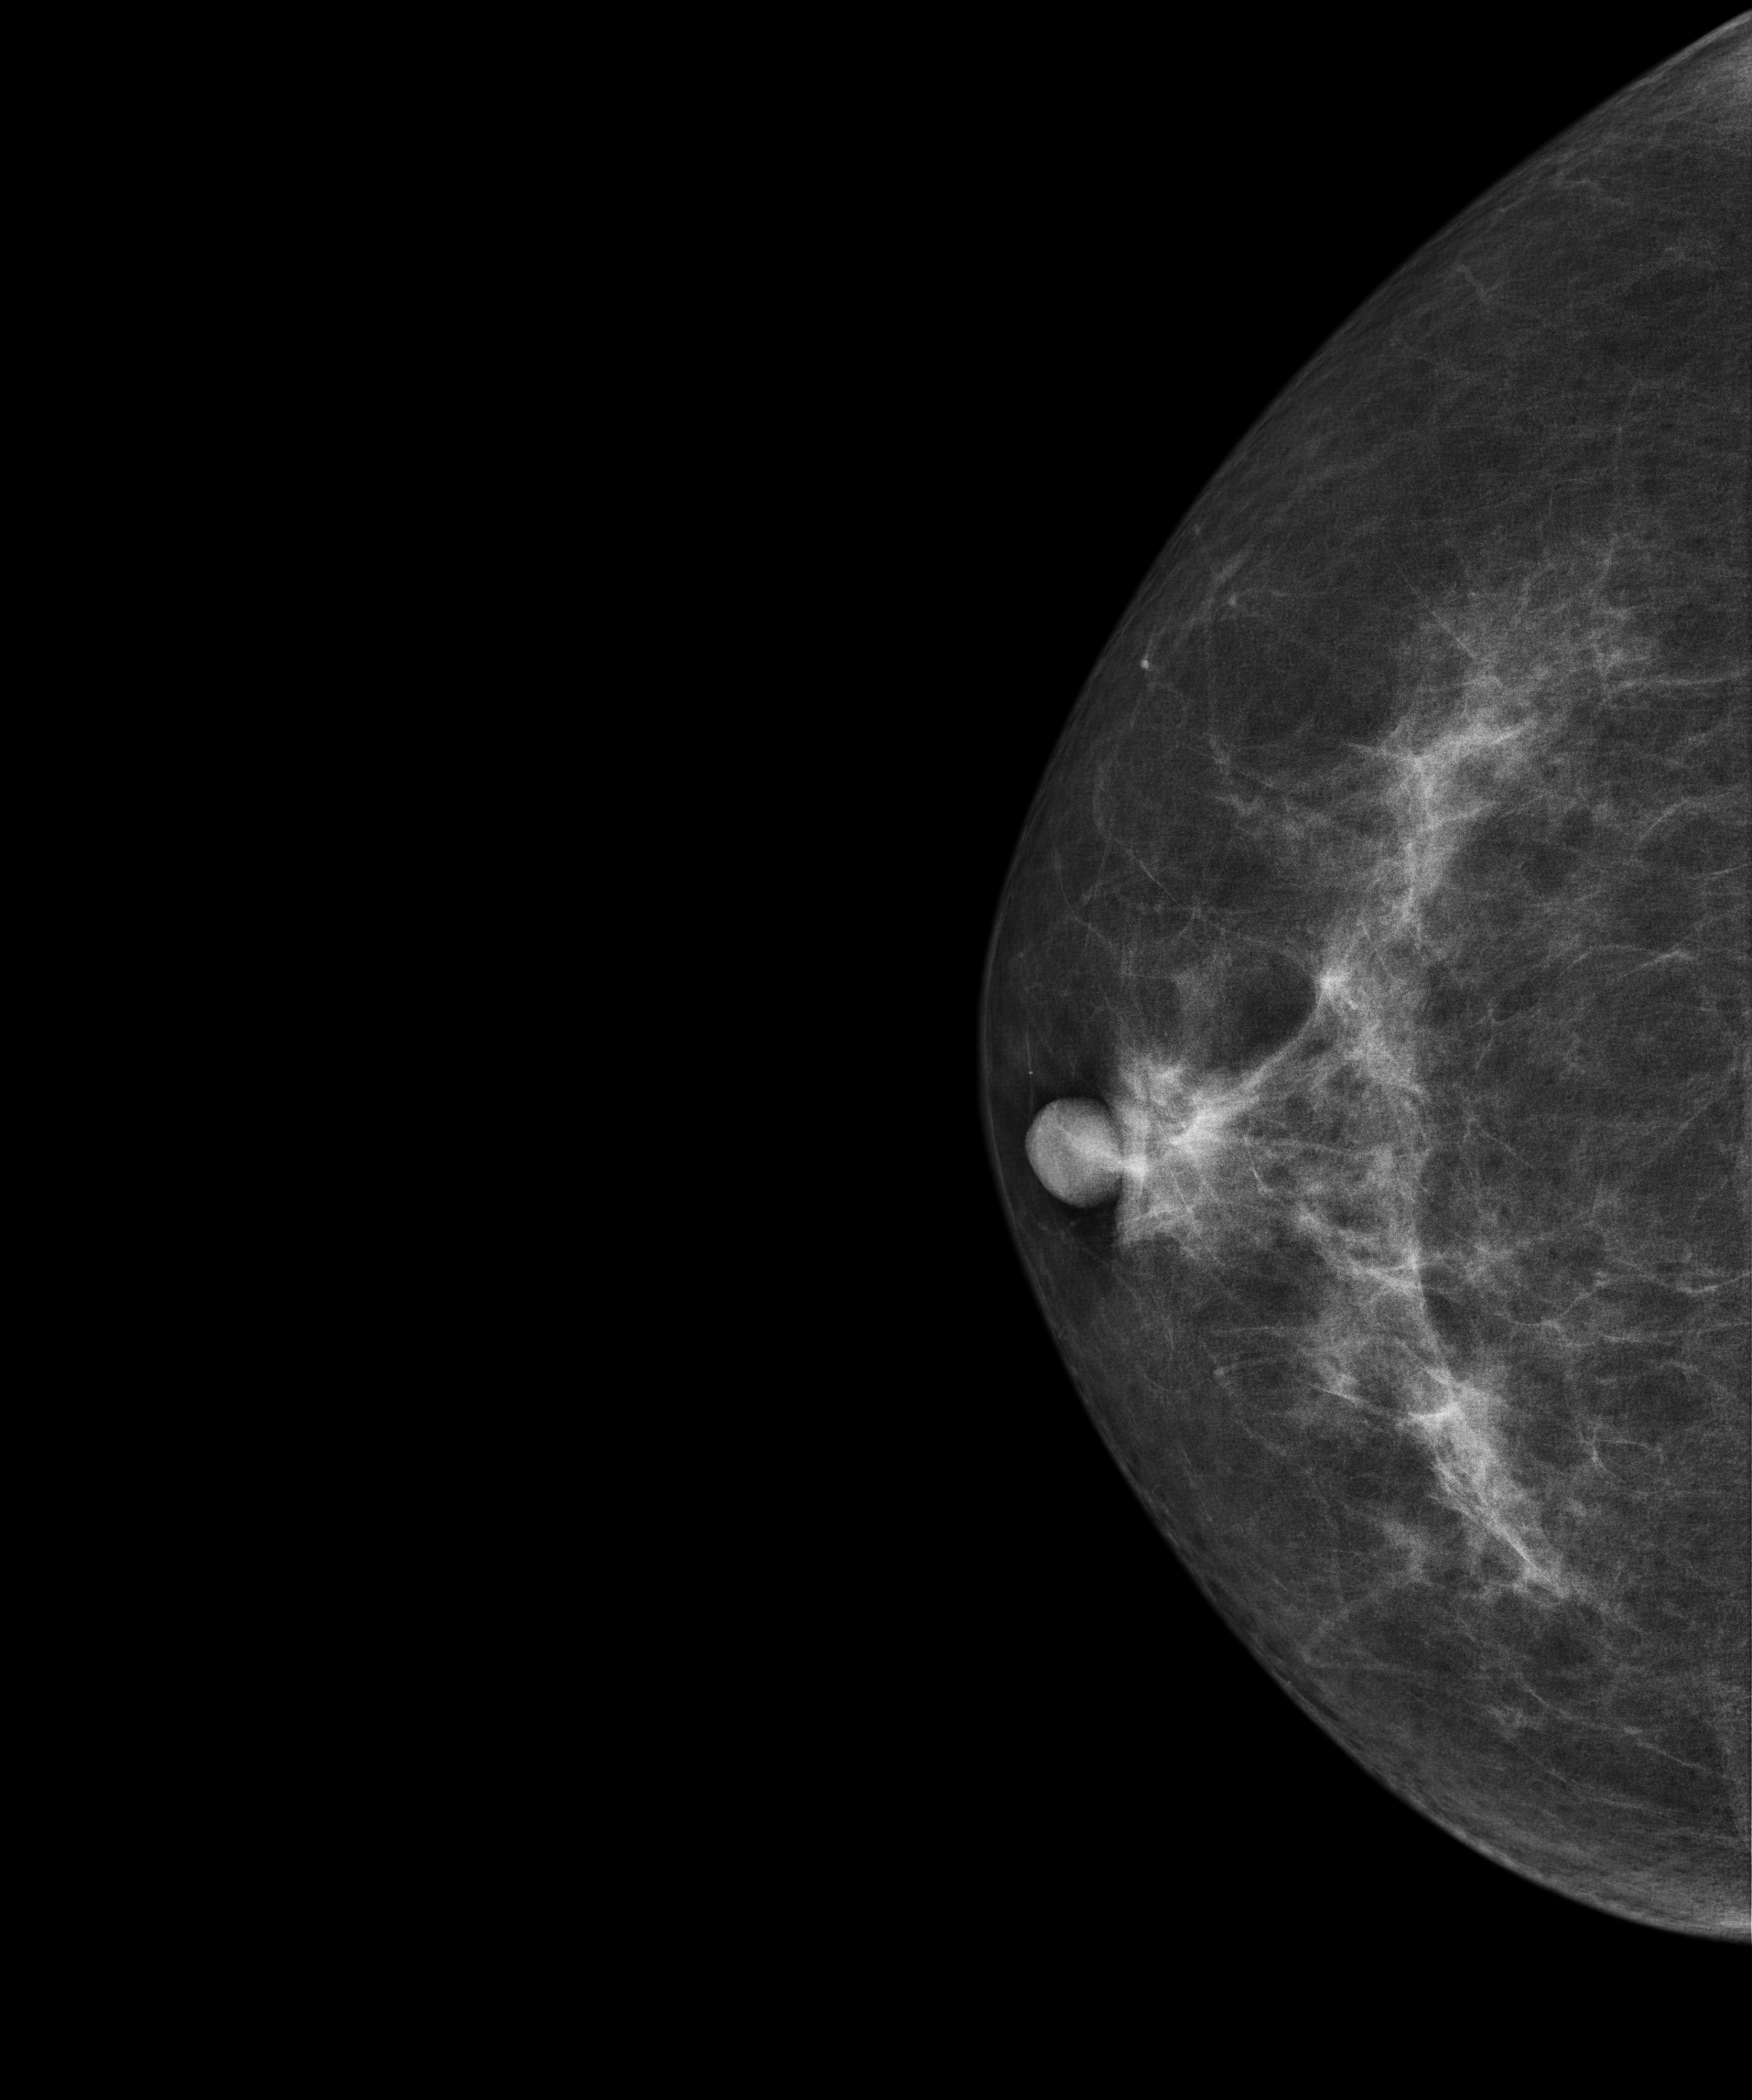
Digital mammography. Right breast, cranio-caudal projection. Patient age 59.
Contralateral breast — no documented abnormality on this side.